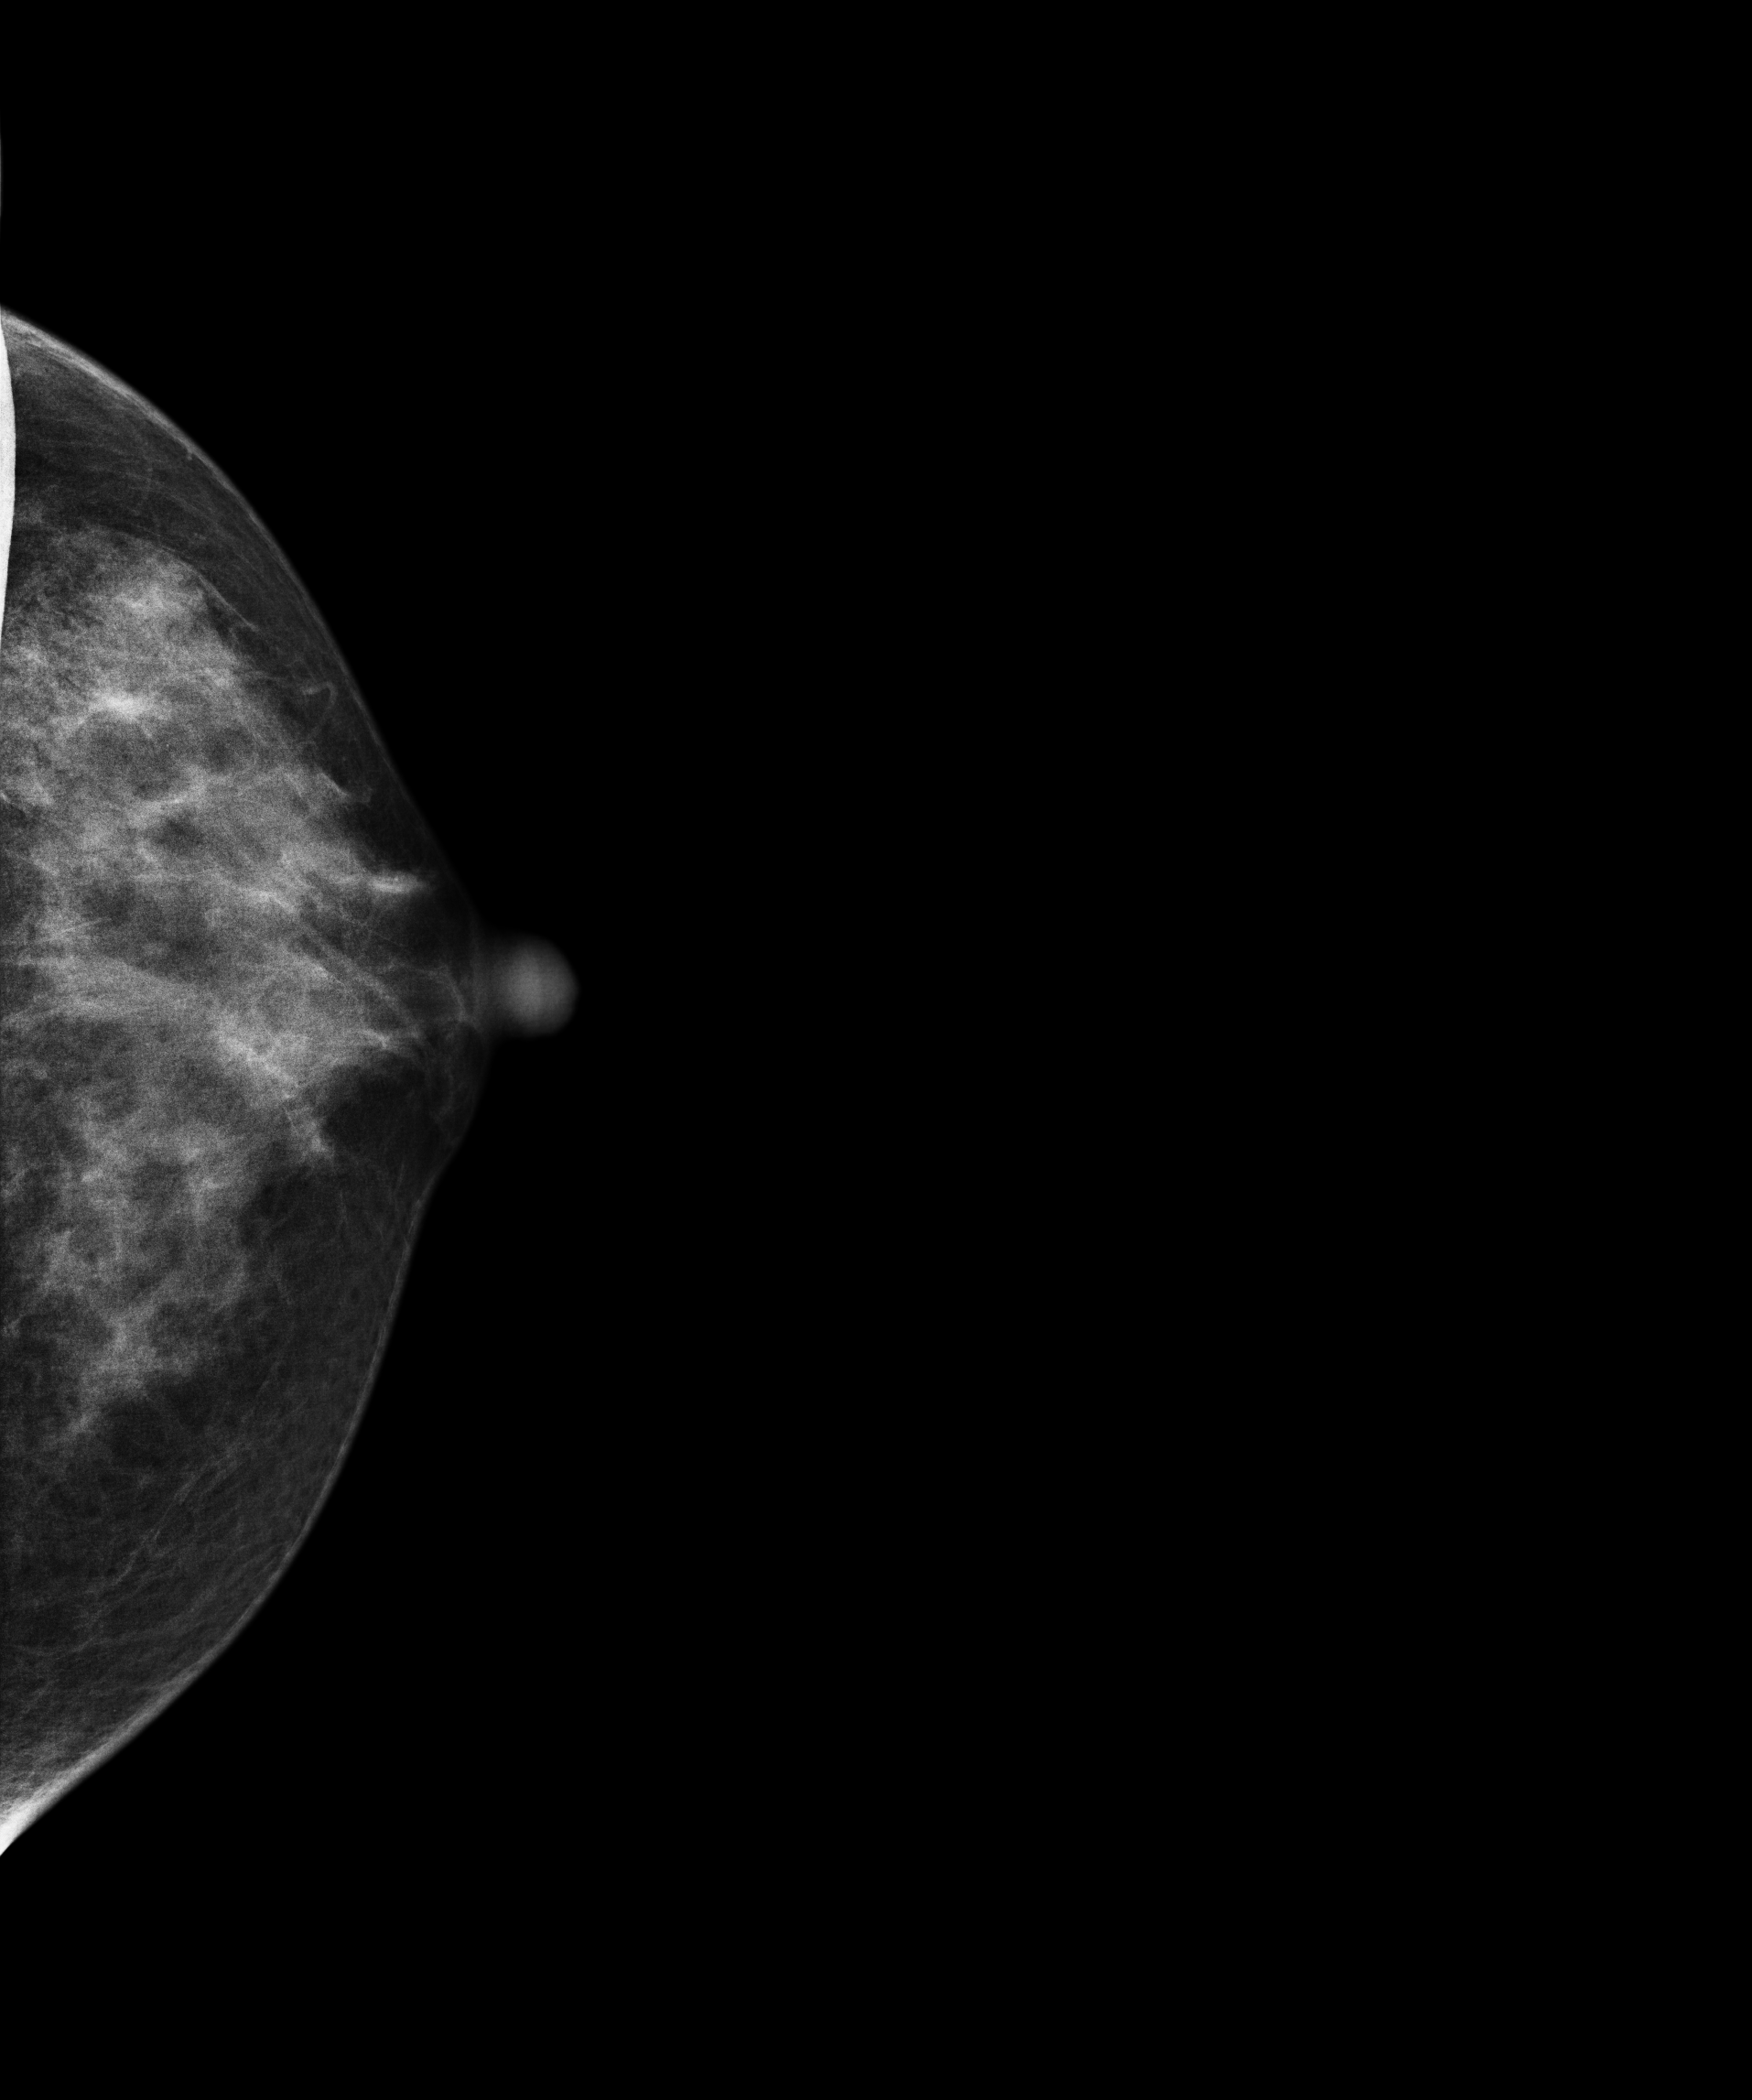
Left-breast mammogram, CC. 40 y/o patient.
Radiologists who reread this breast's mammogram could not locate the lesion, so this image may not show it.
This breast has a mass, pathology-confirmed benign.